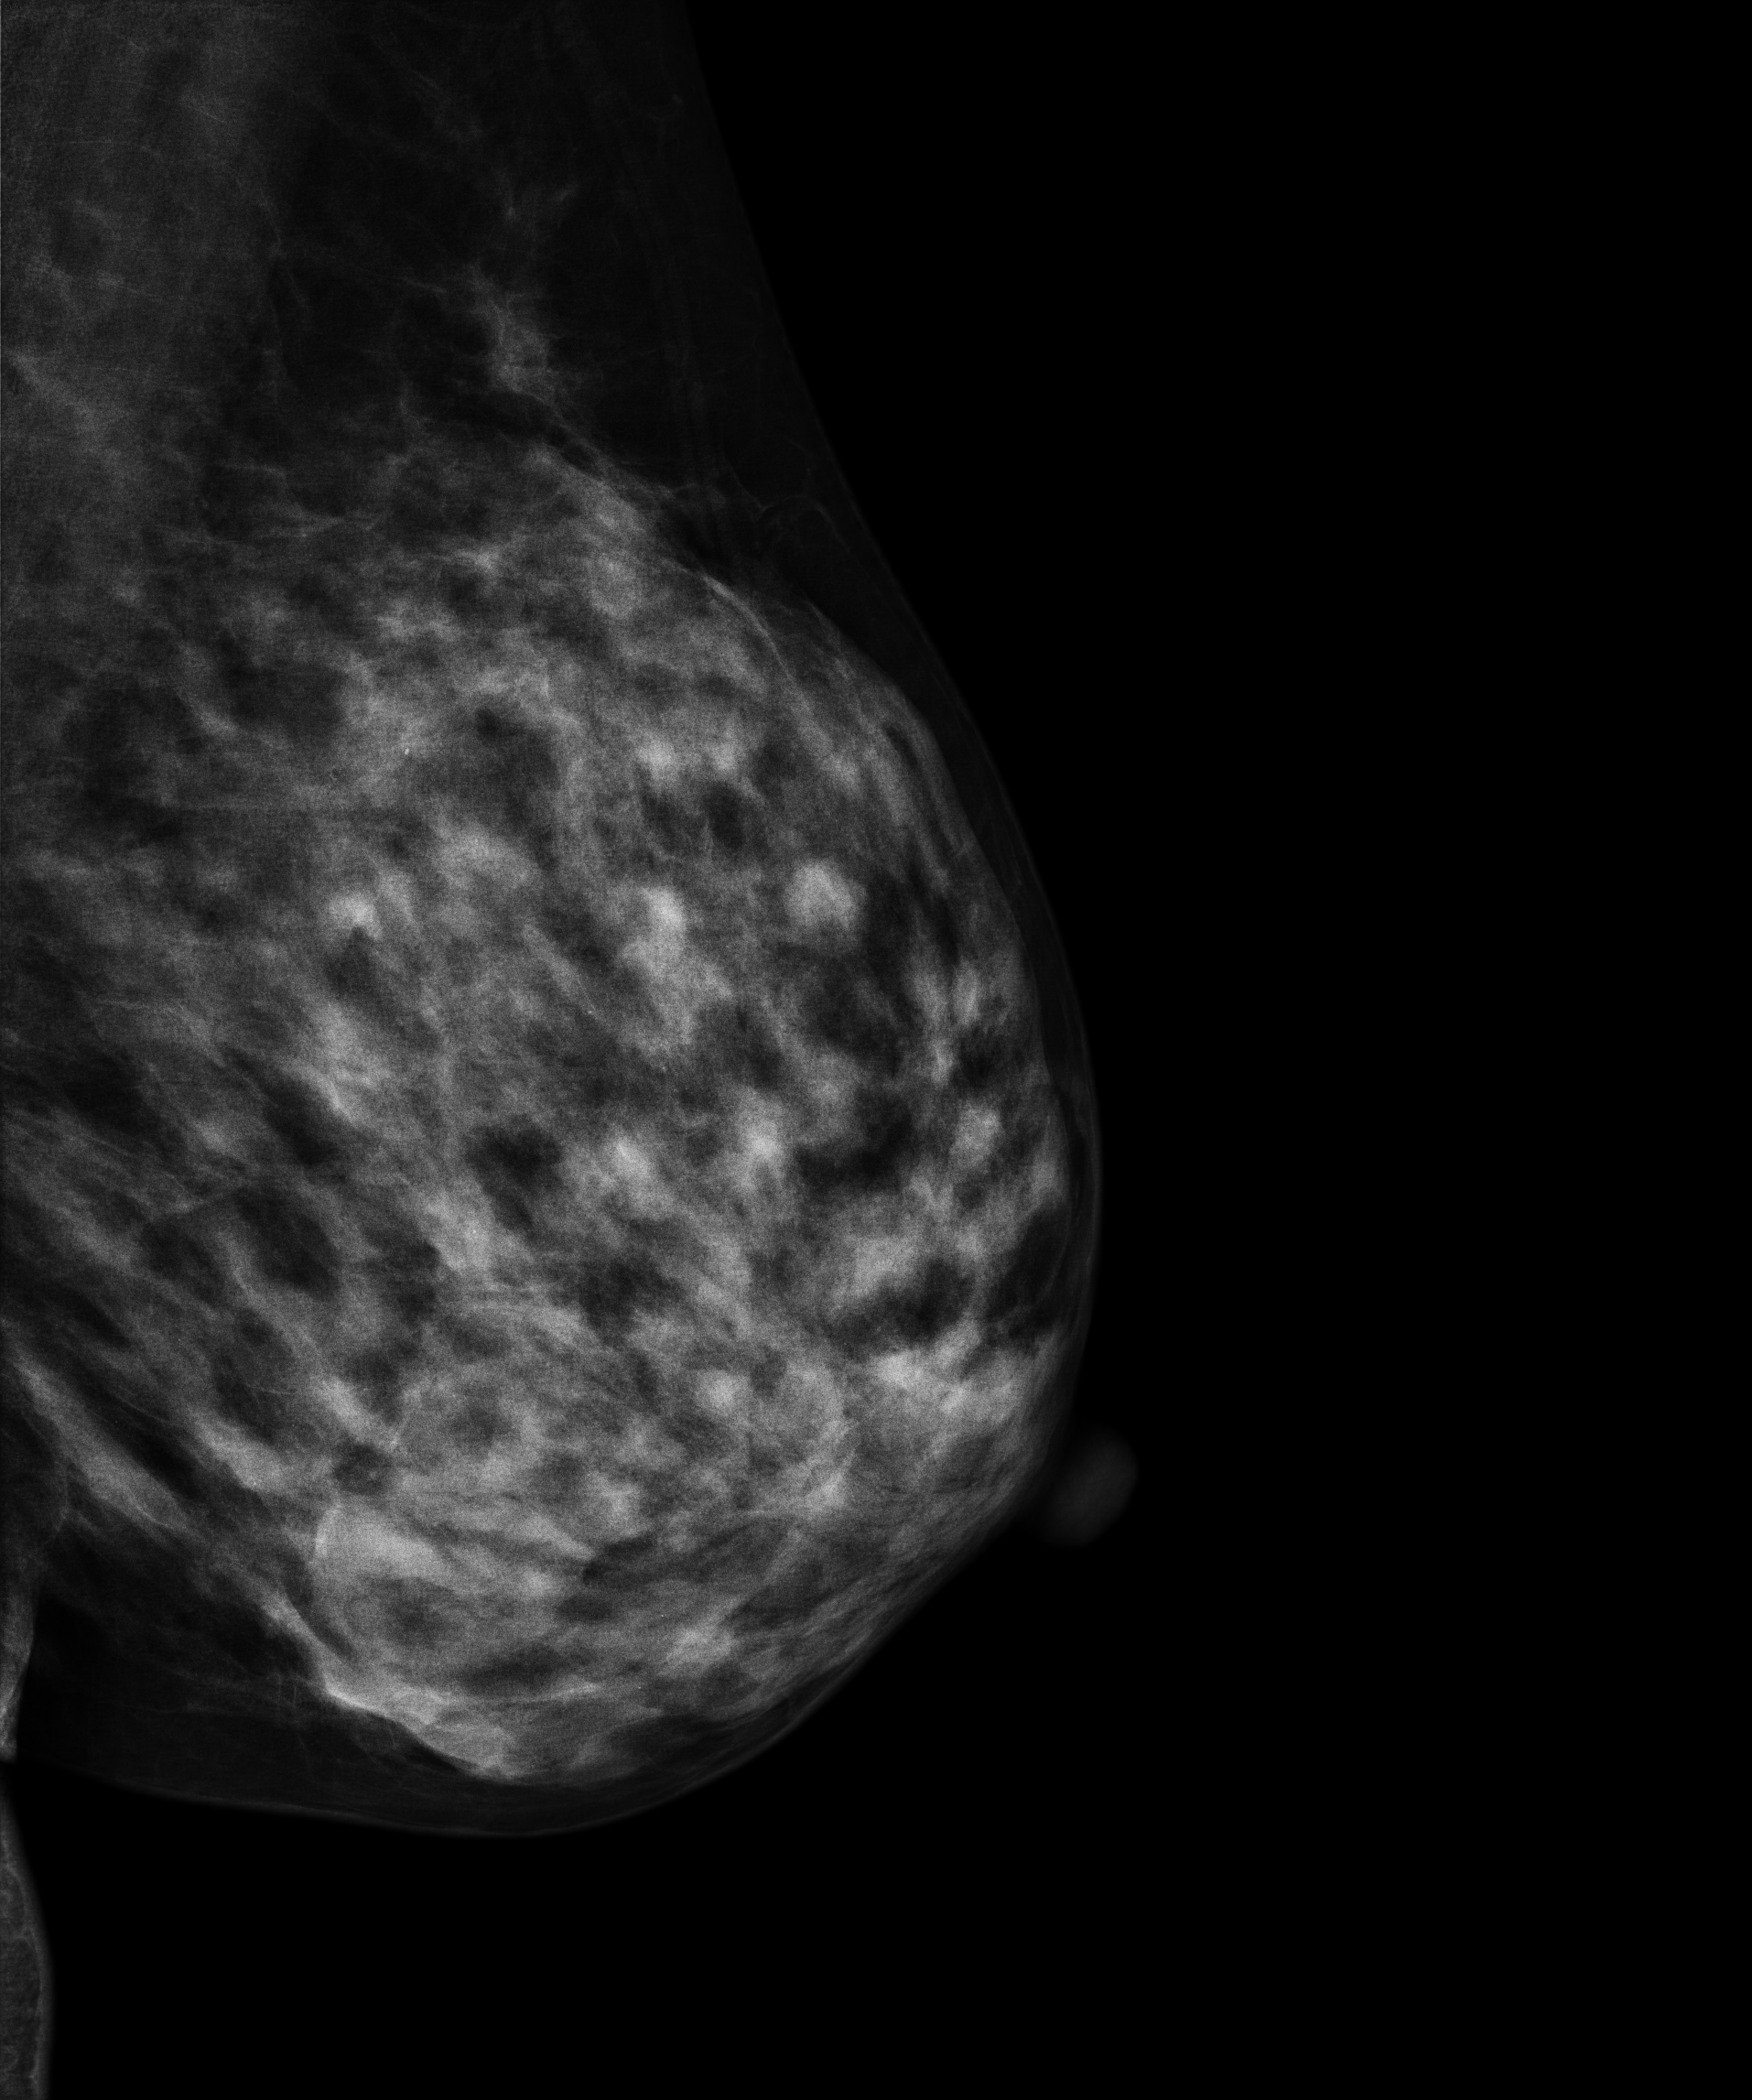
Digital mammography. Left breast, MLO projection. 35 y/o patient.
Contralateral breast — no documented abnormality on this side.